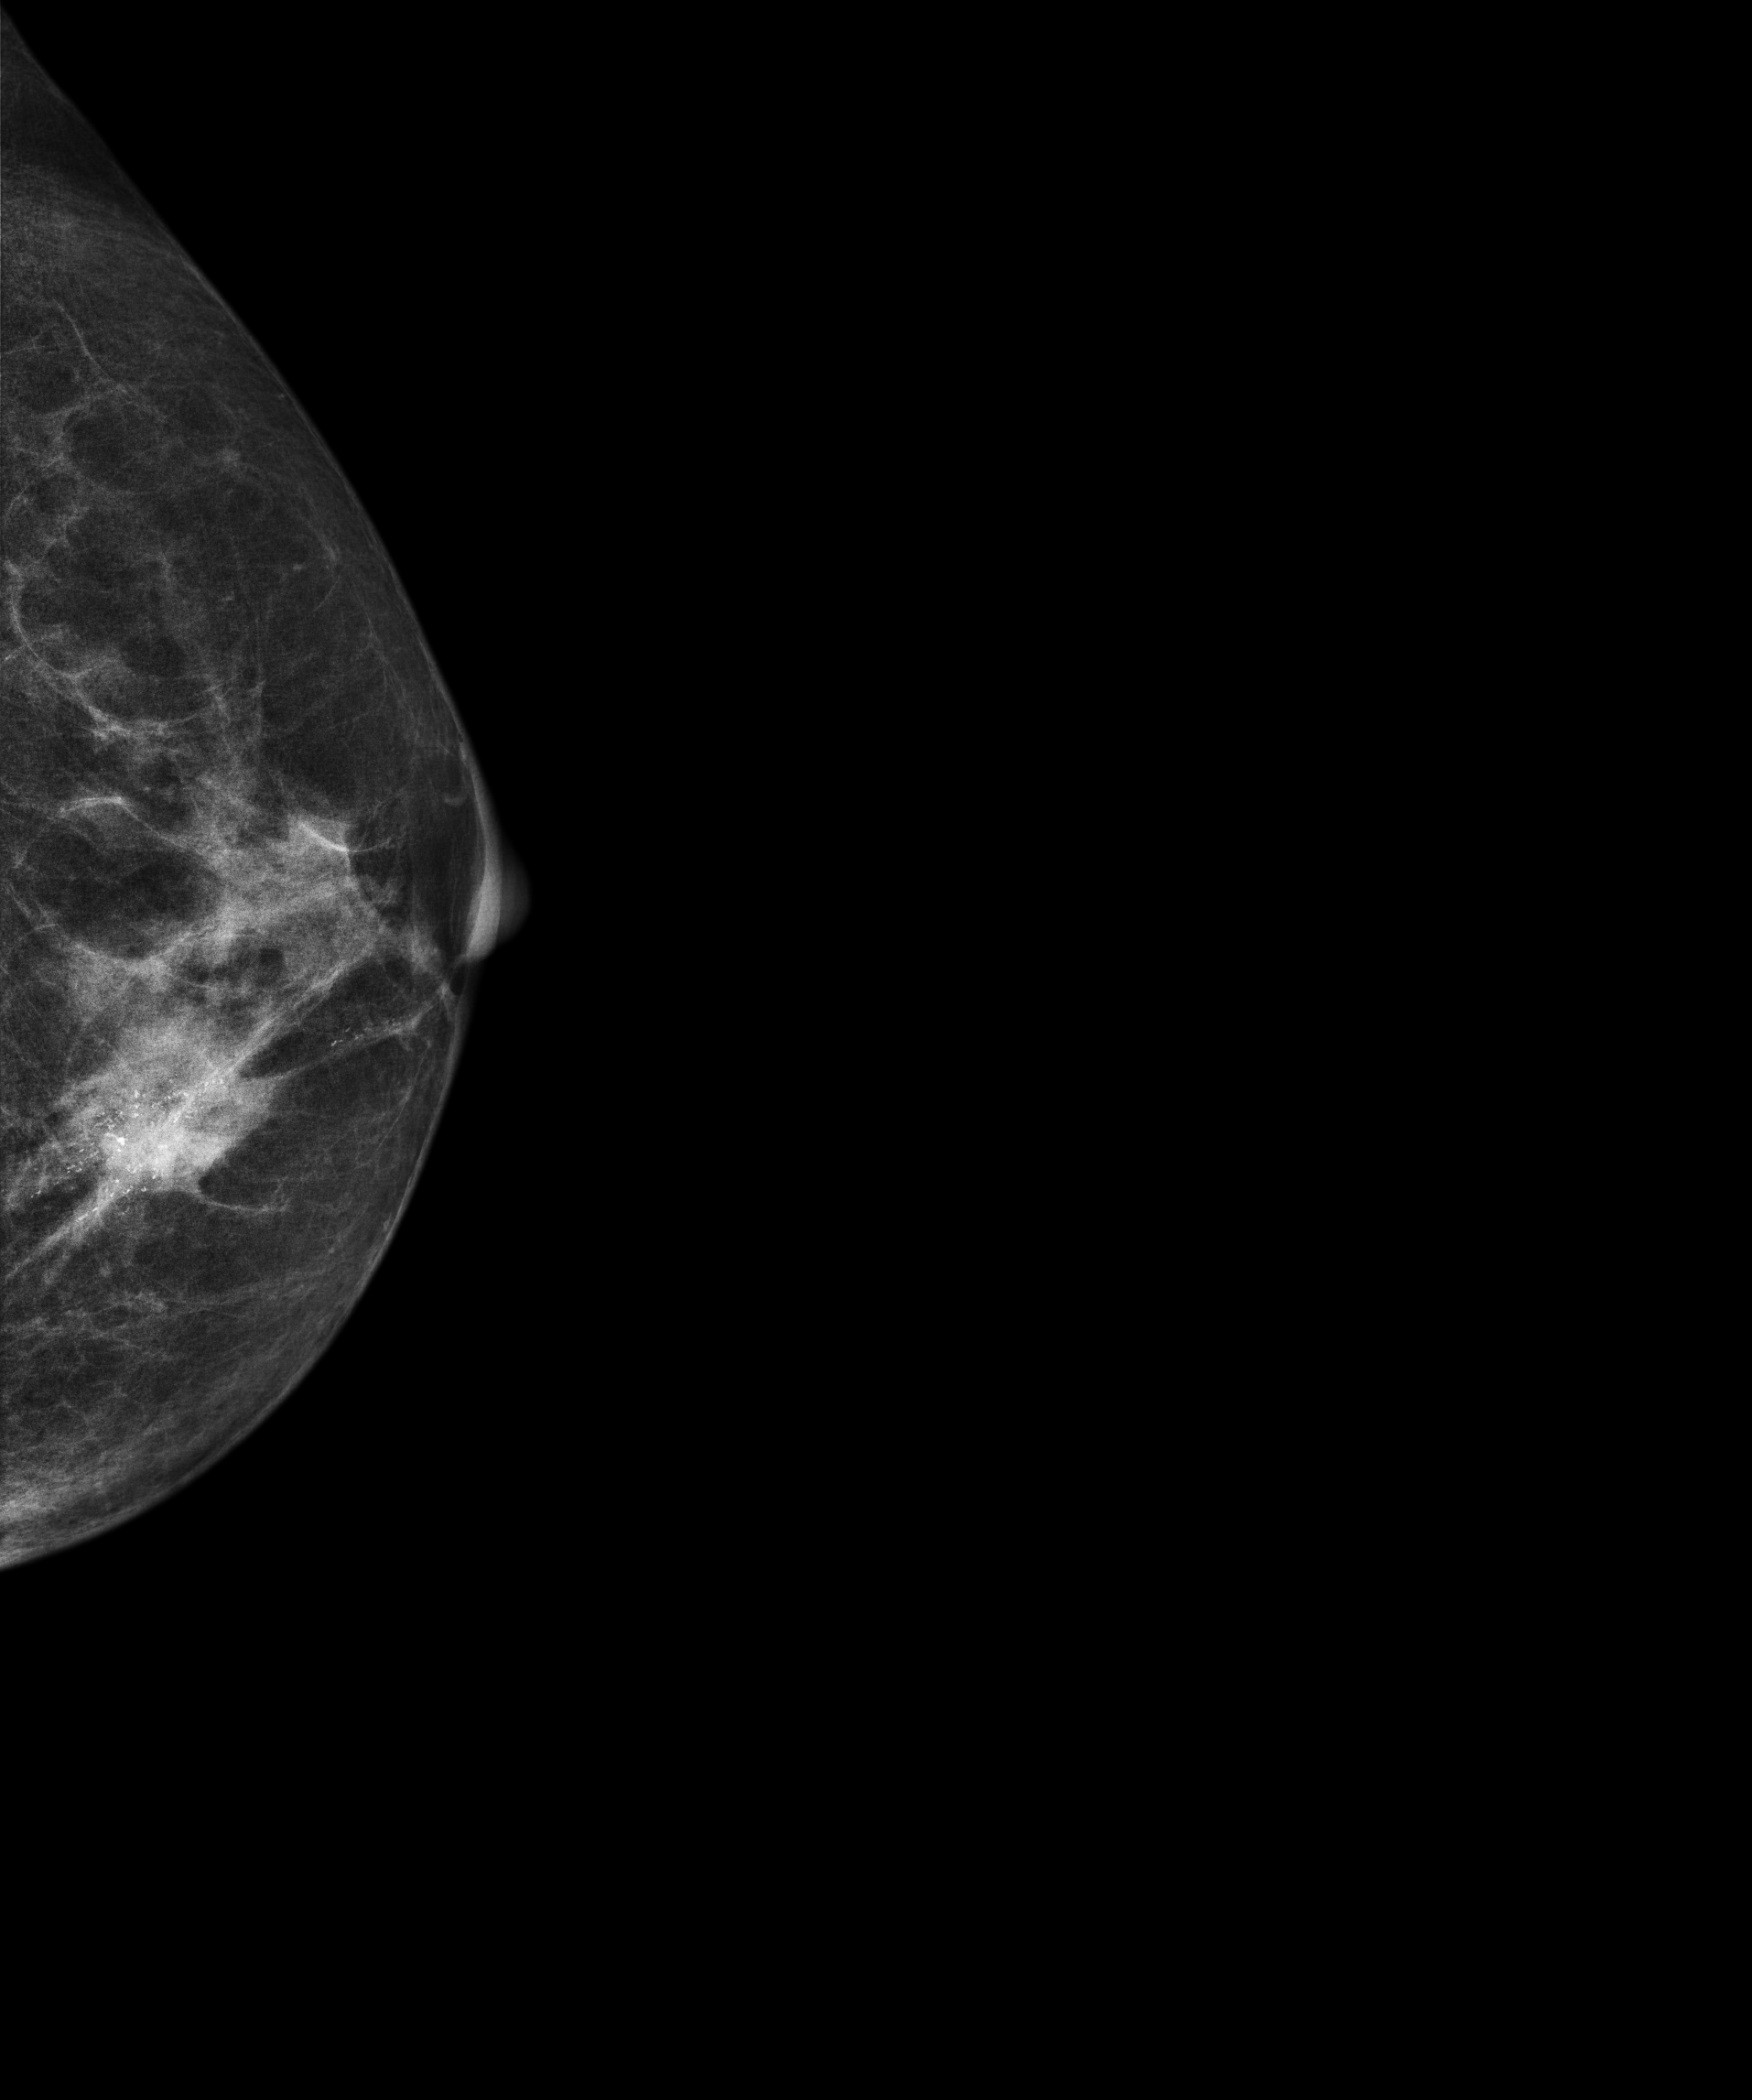
Mammogram — left CC. Patient age 52.
This breast has a mass and calcifications, biopsy-confirmed malignant. Molecular subtype: luminal B.